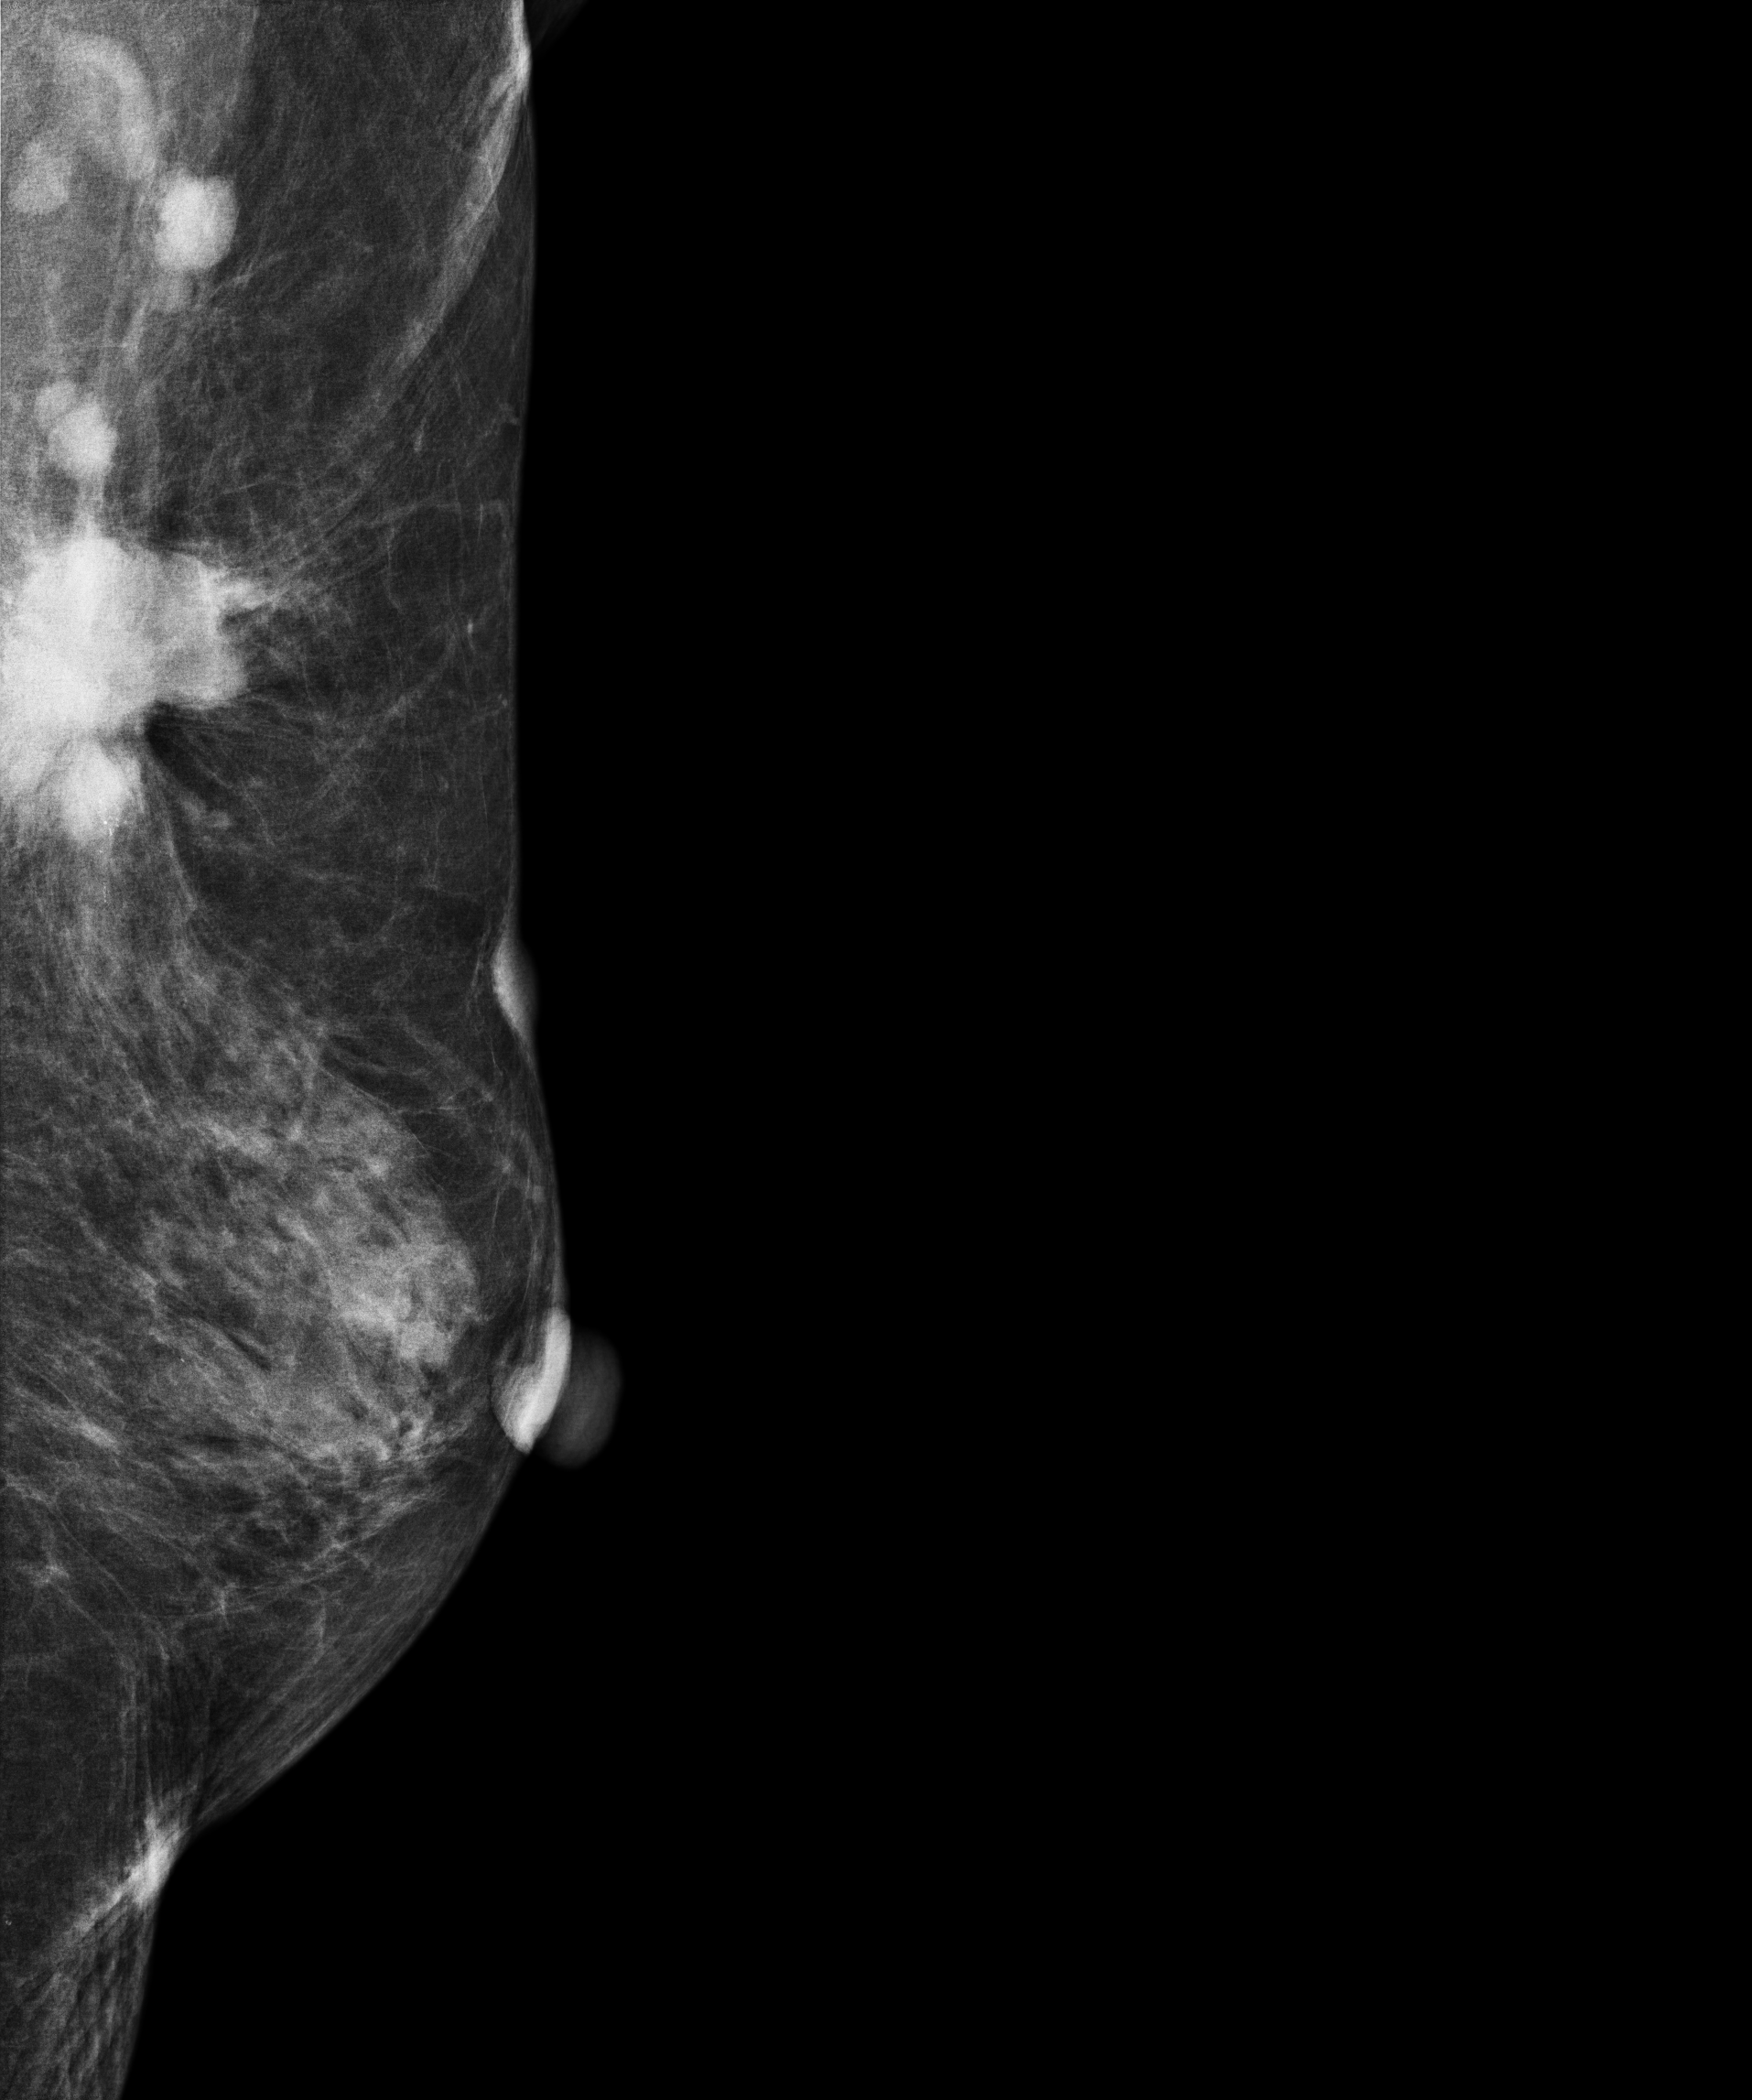
Digital mammography. Left breast, MLO projection. 83 y/o patient.
This breast has a mass, histologically confirmed malignant. Molecular subtype: luminal A.